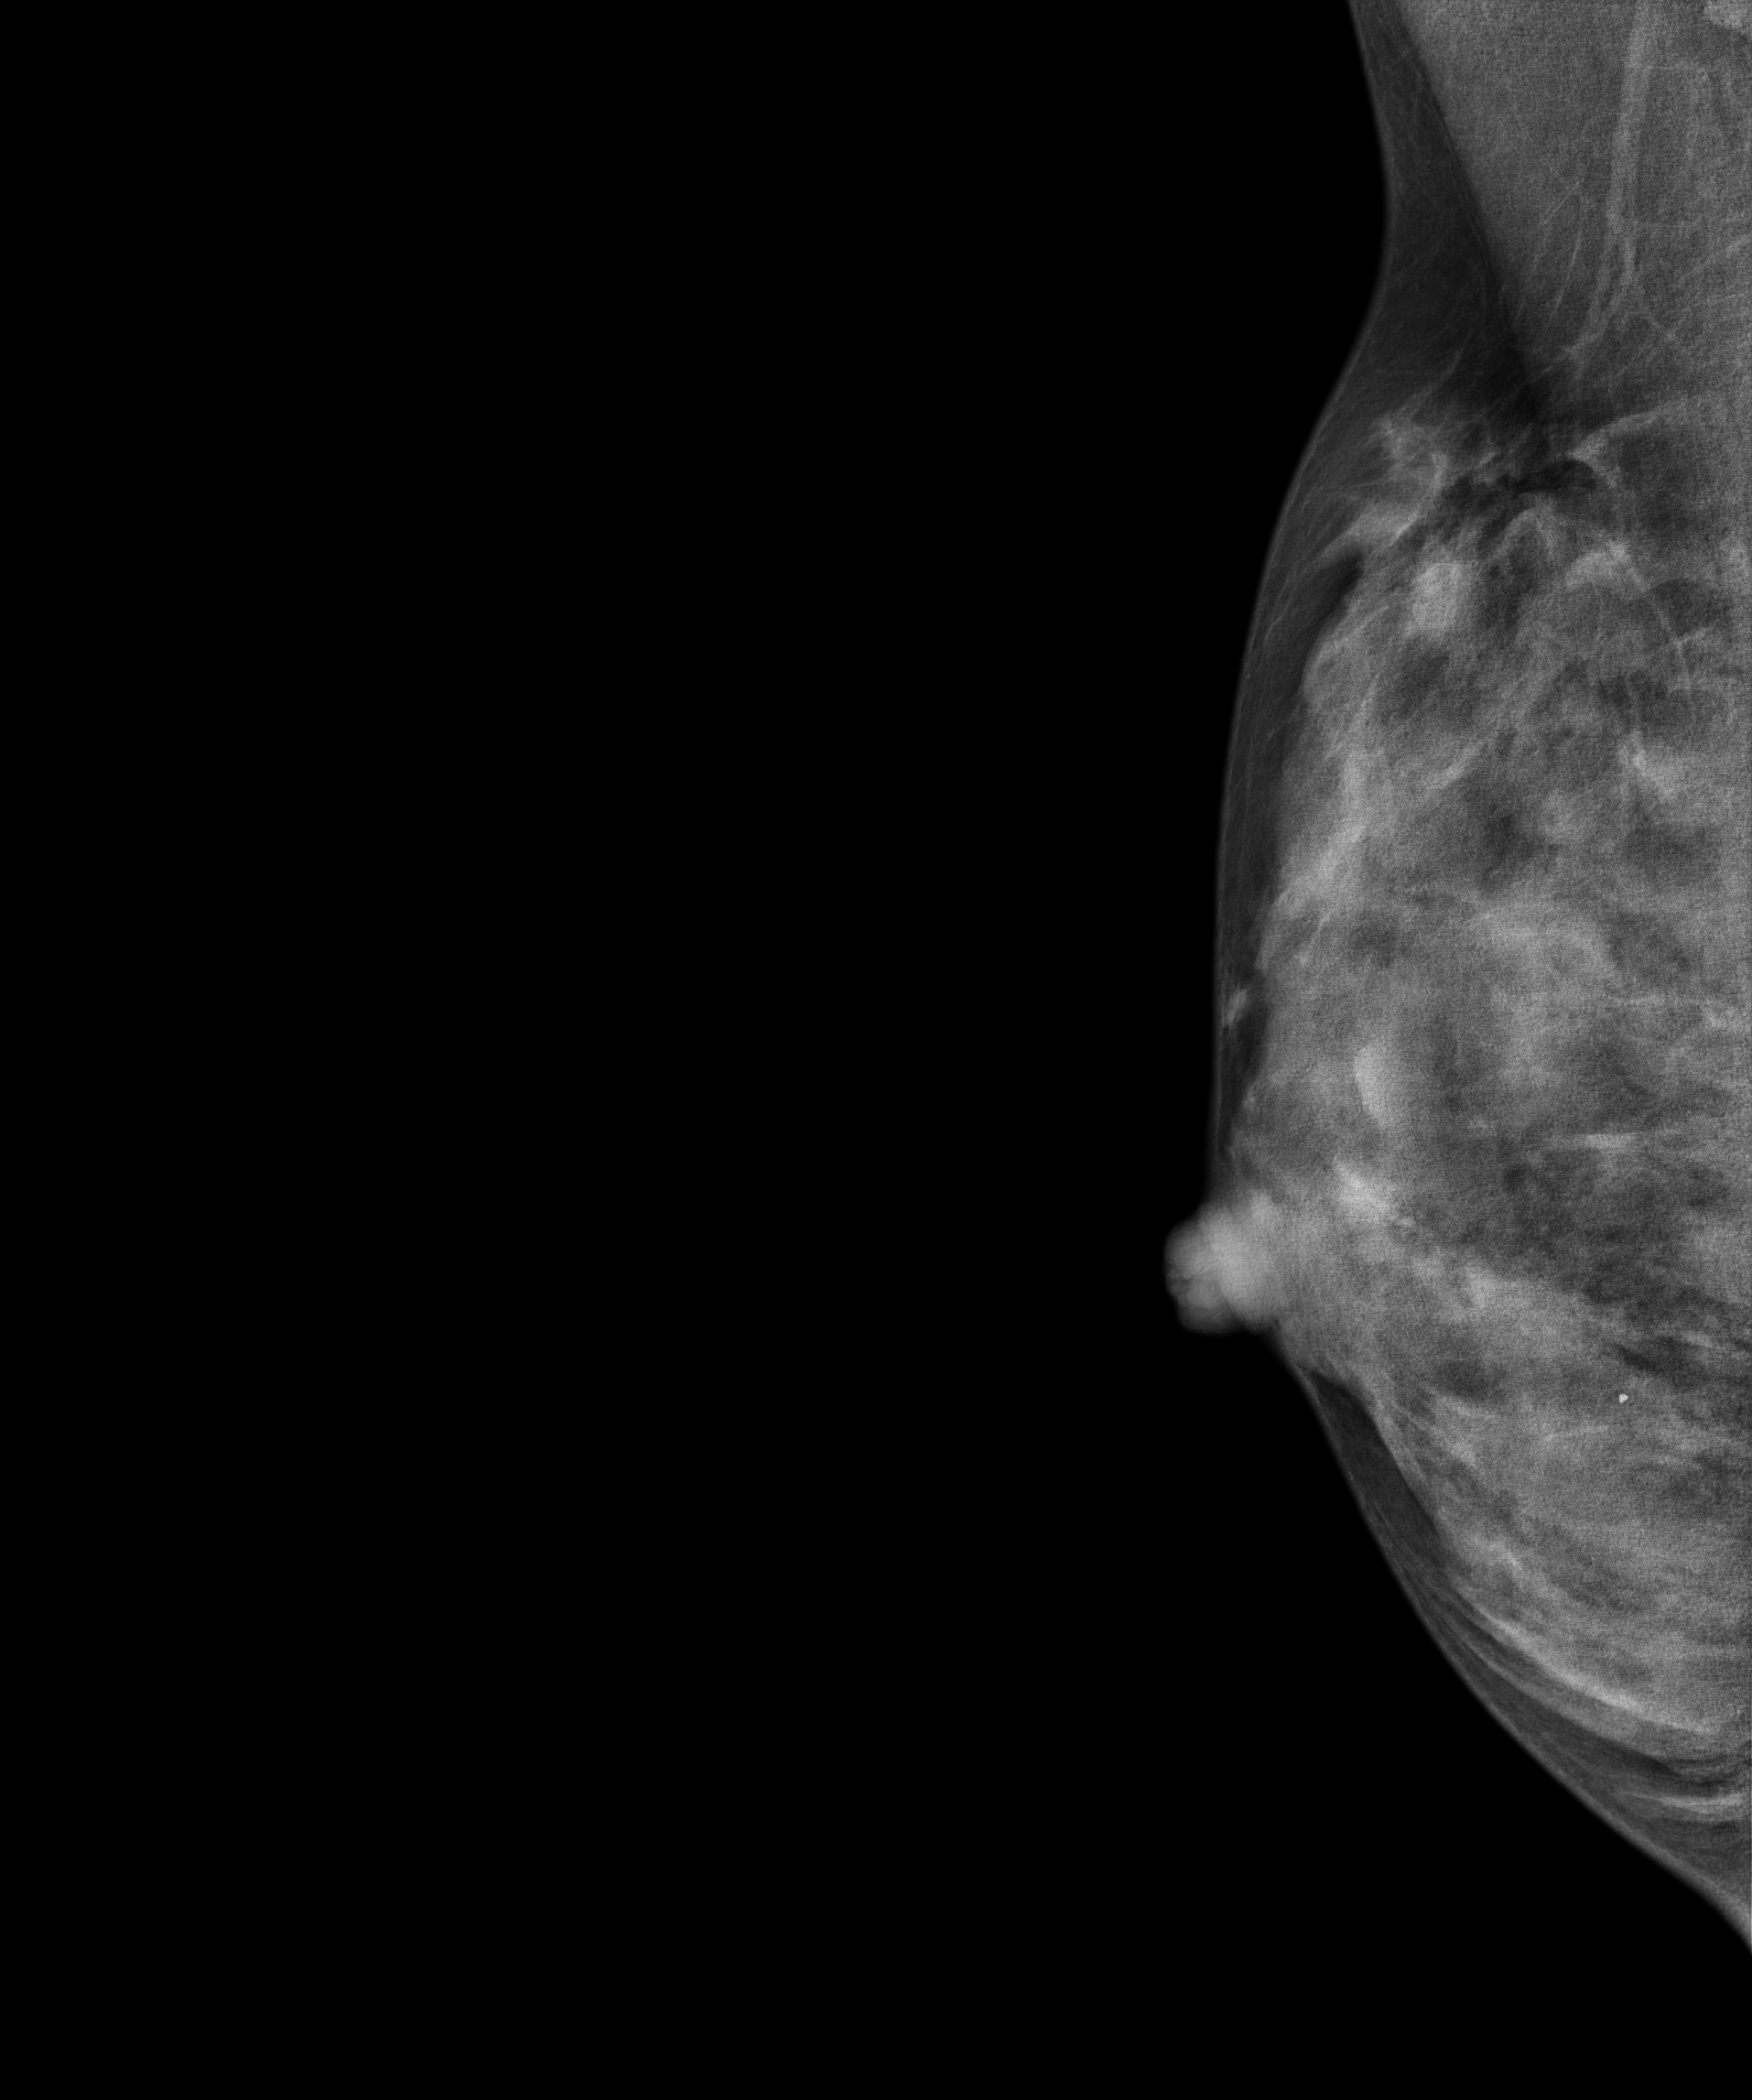
MLO mammogram of the right breast. 23-year-old patient.
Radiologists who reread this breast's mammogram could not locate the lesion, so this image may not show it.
This breast has a mass, biopsy-confirmed benign.